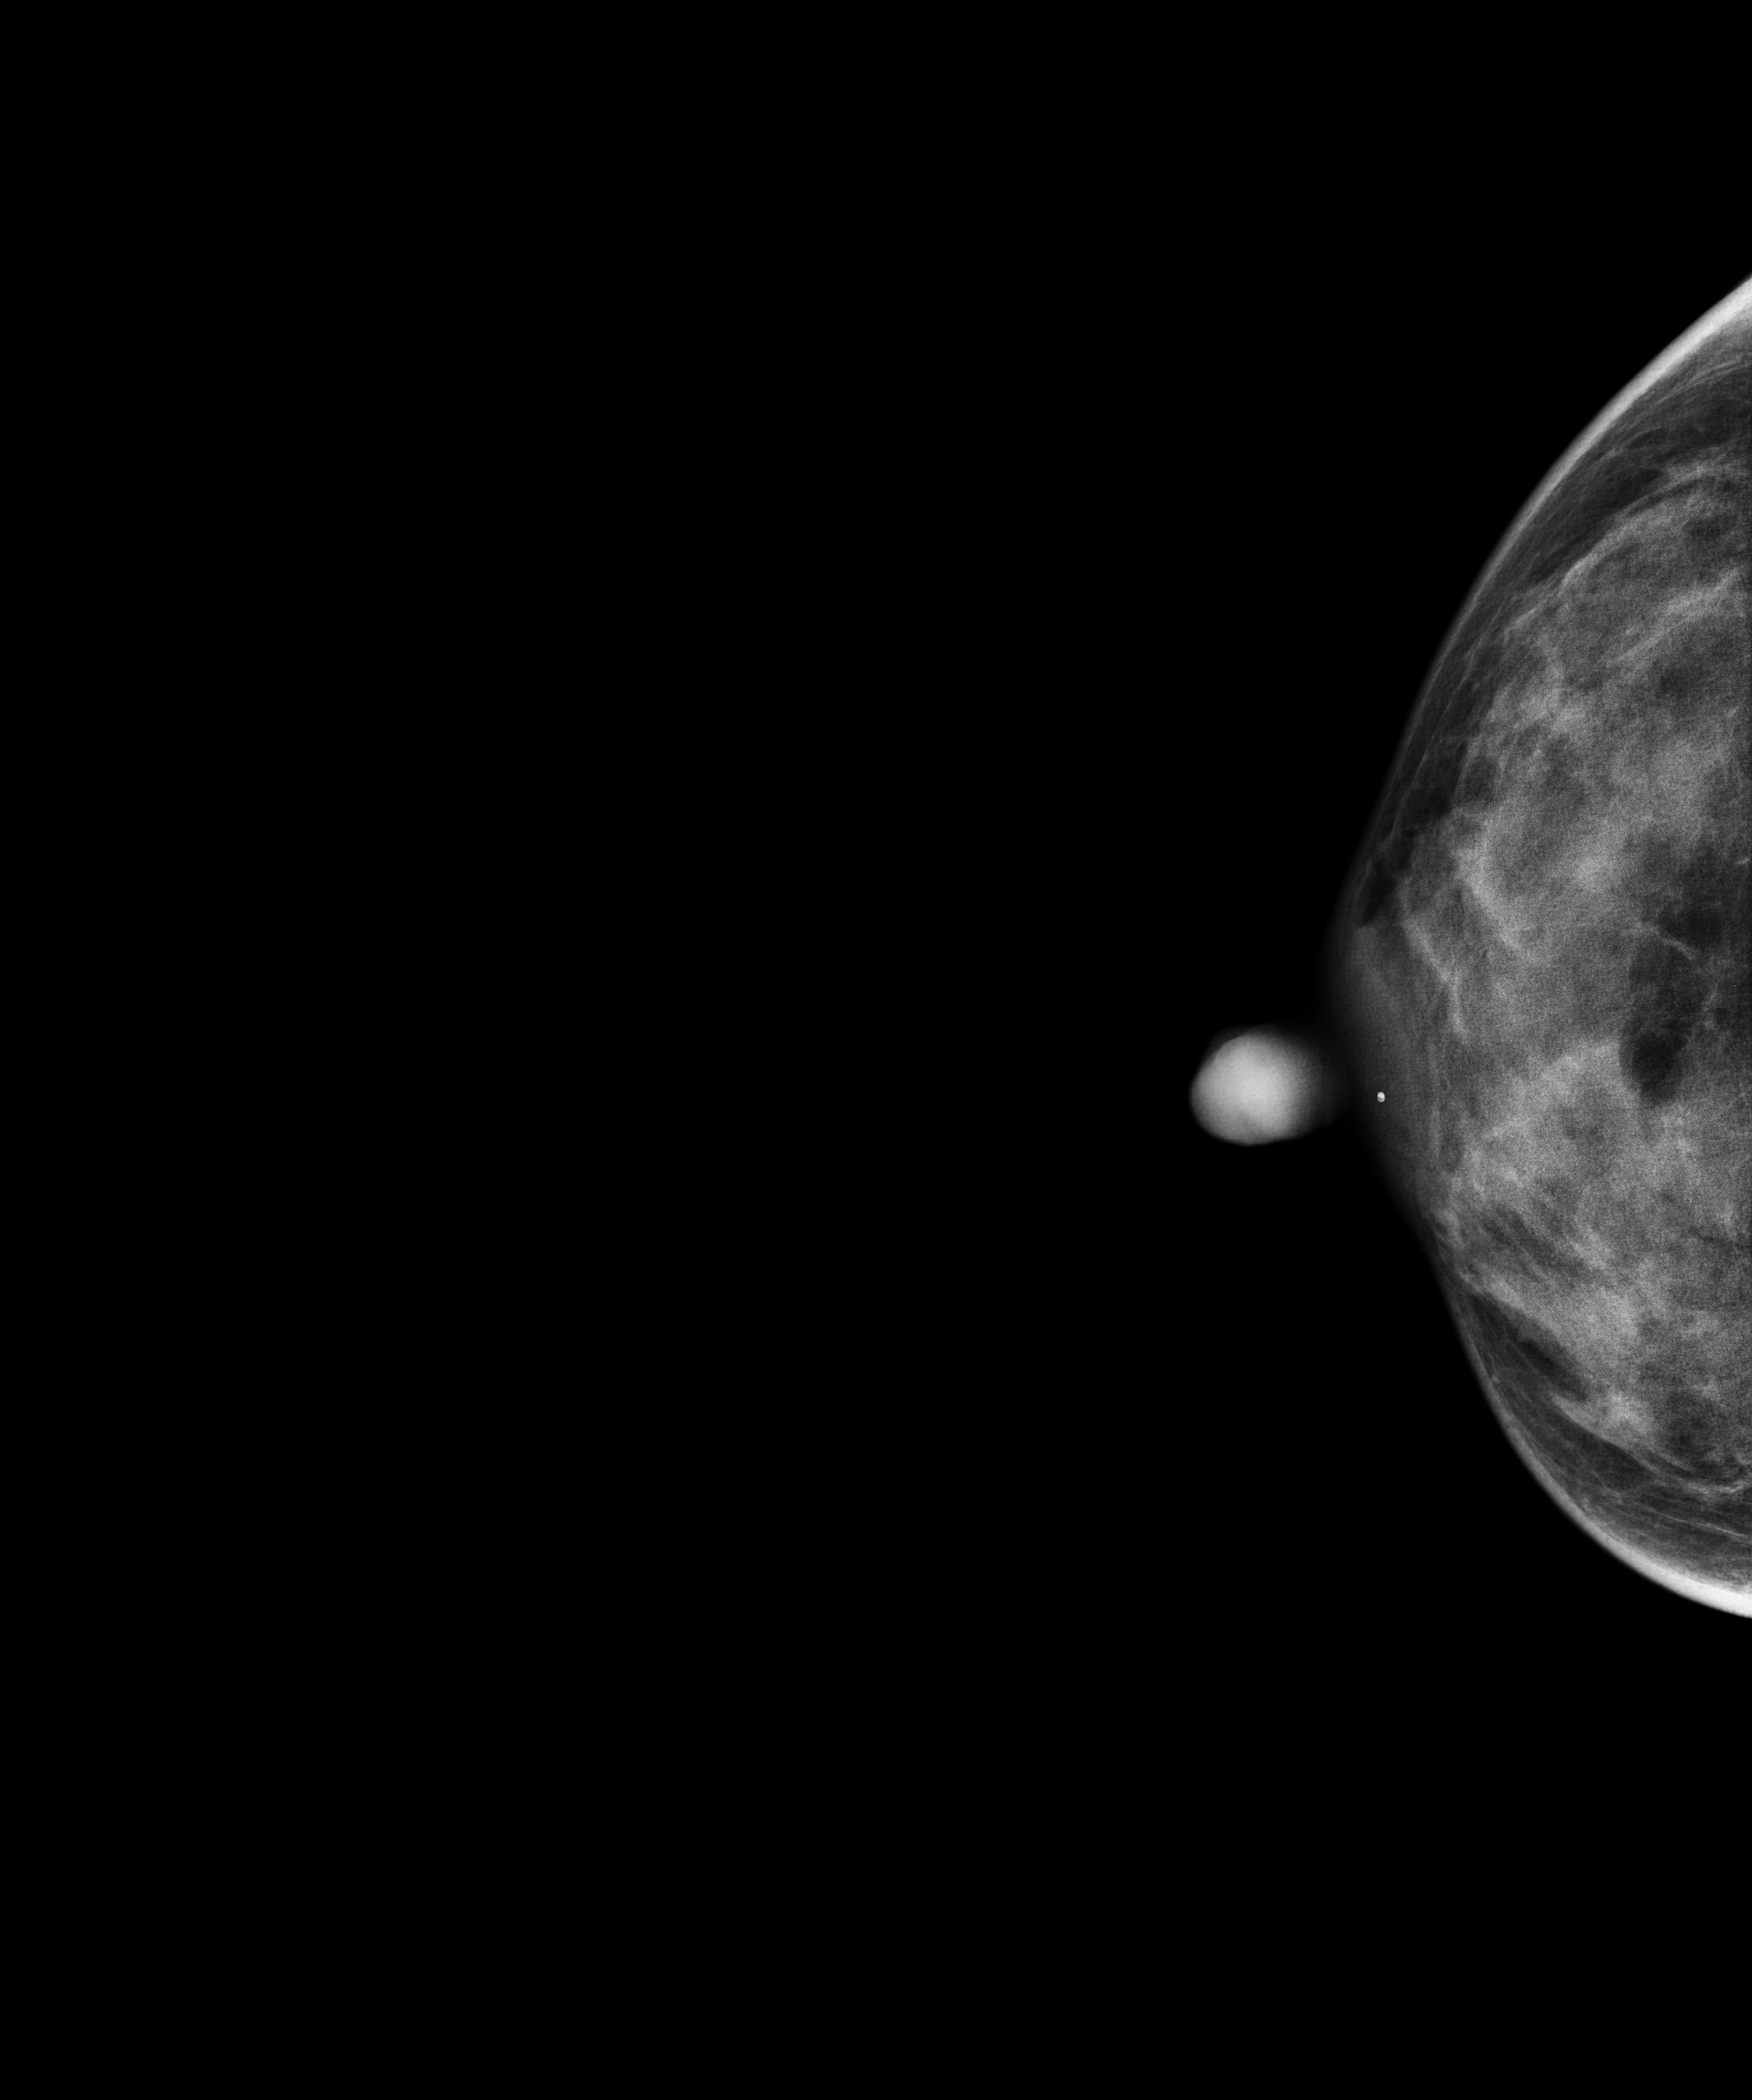
Right-breast mammogram, CC. 44-year-old patient.
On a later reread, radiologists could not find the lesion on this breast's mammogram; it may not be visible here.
This breast has a mass, pathology-confirmed benign.